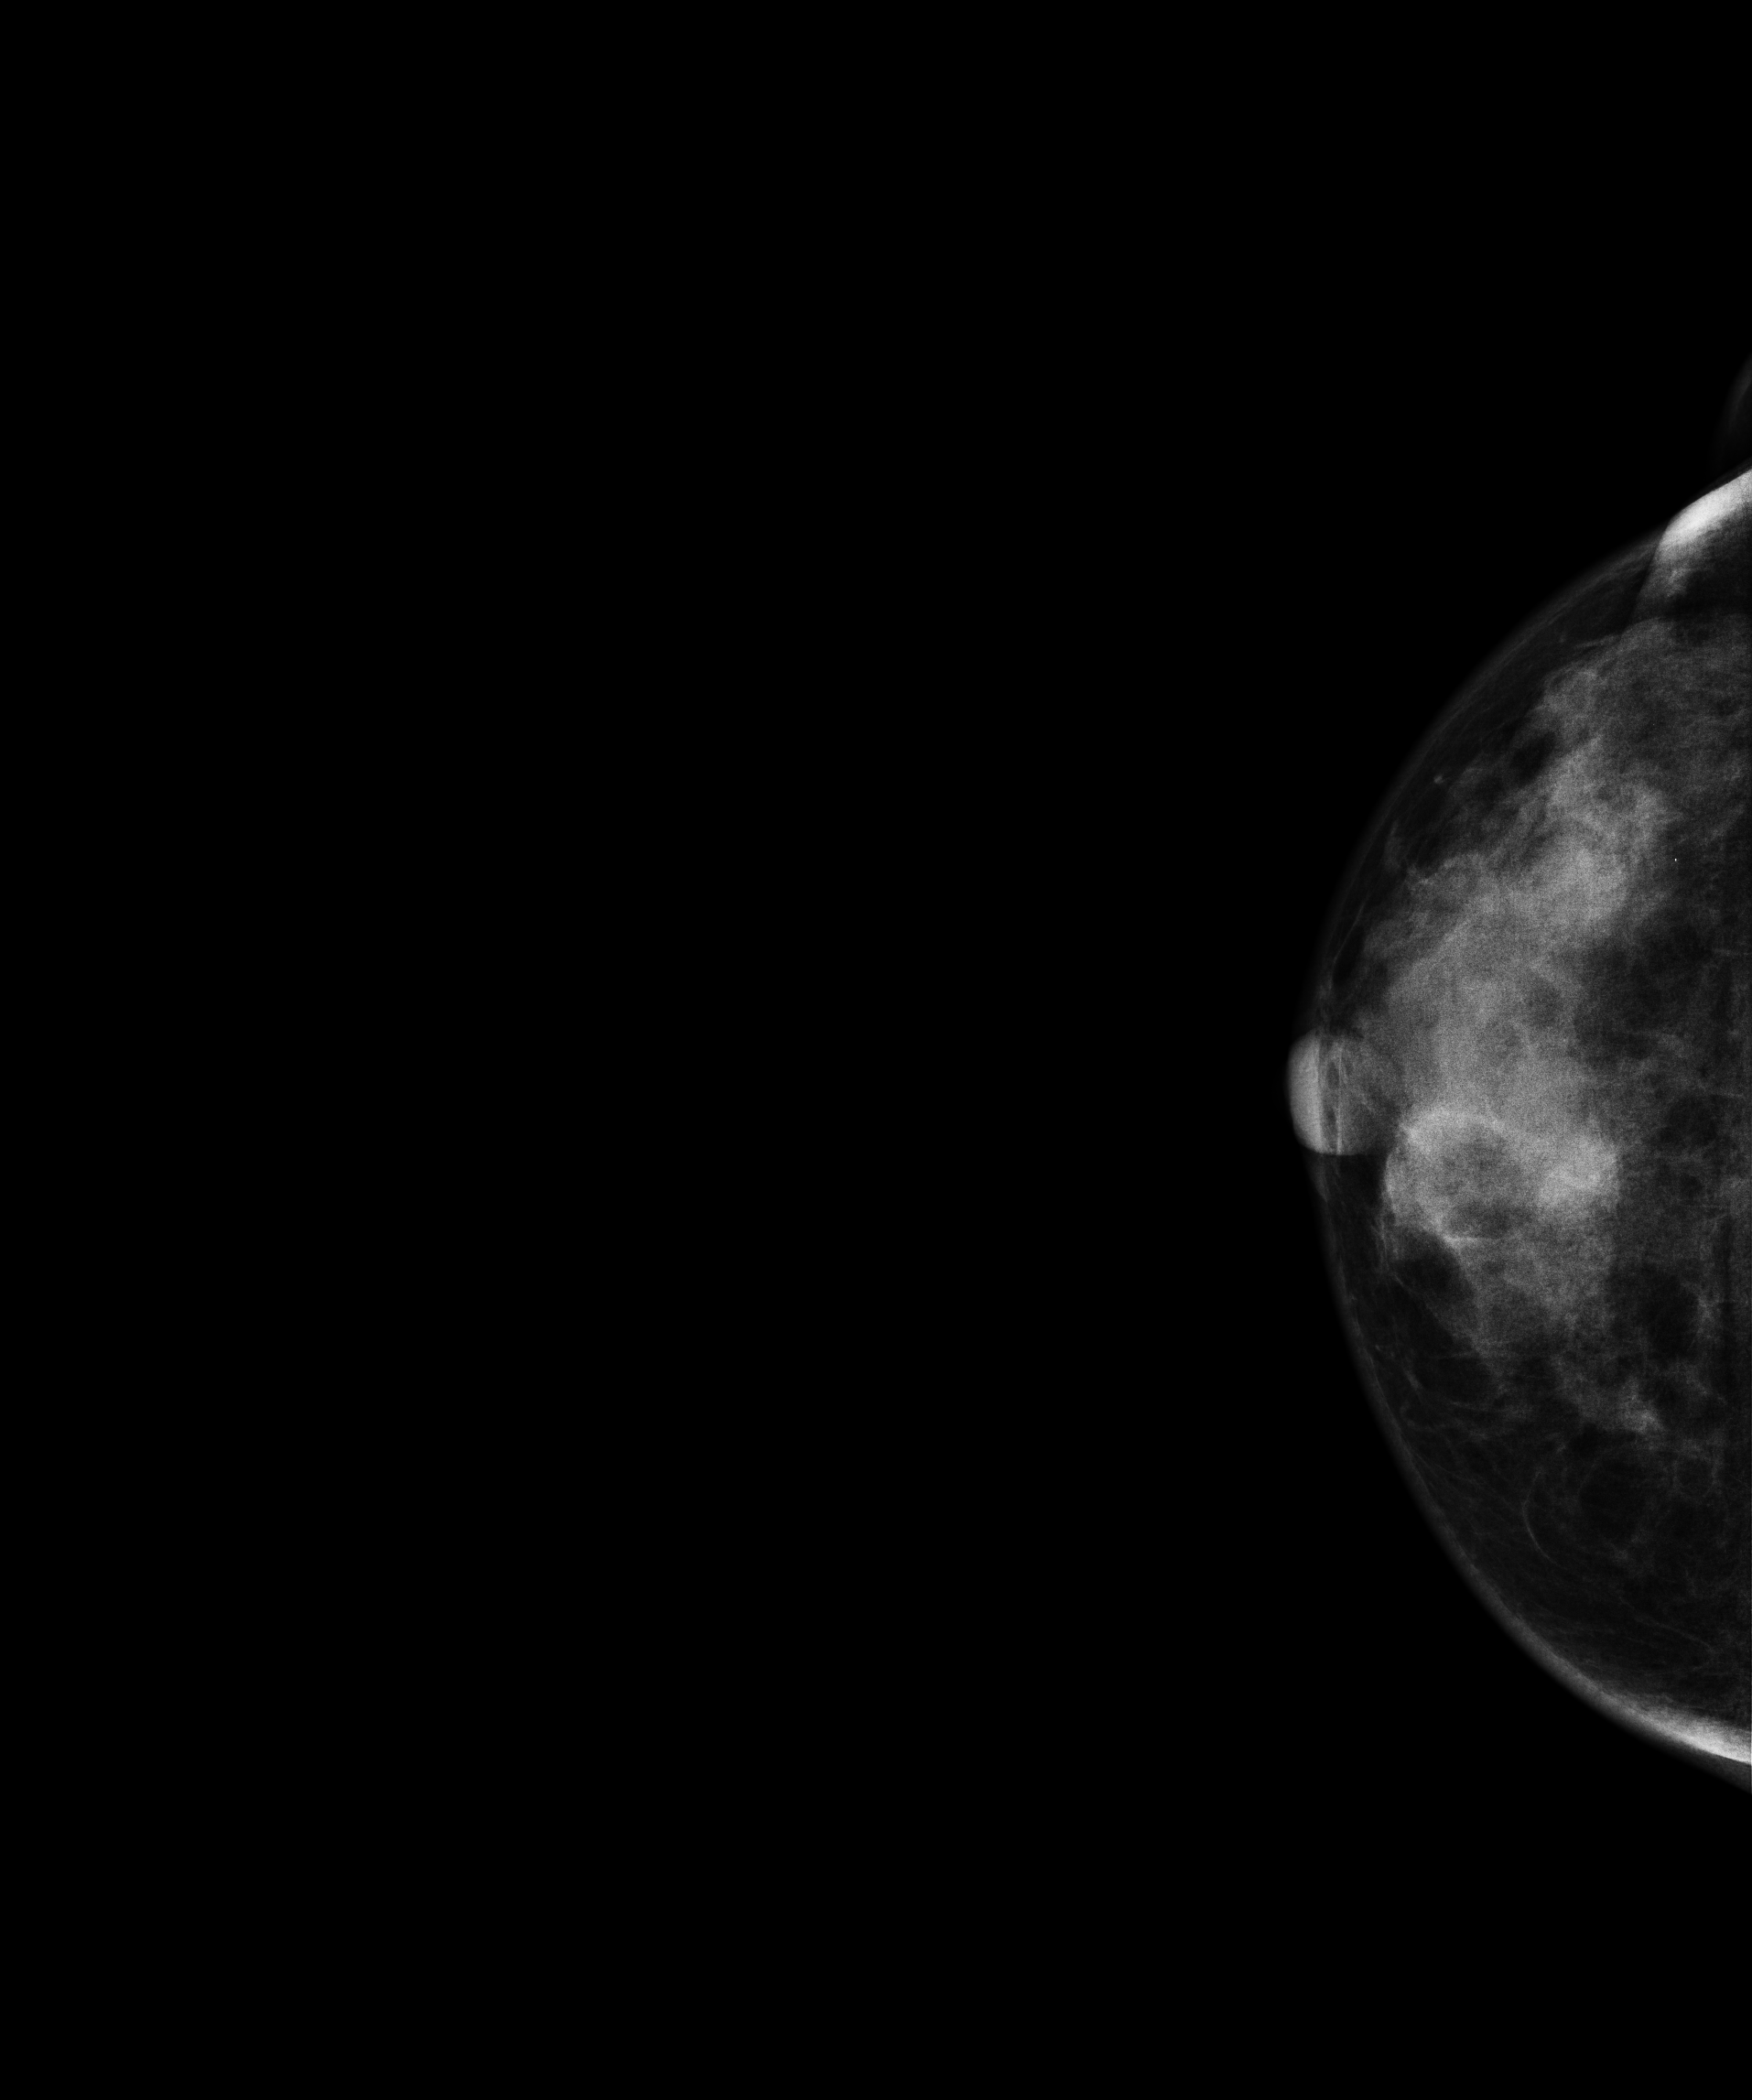
Cranio-caudal mammogram of the right breast. 64 y/o patient.
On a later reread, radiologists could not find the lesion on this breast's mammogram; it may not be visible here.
This breast has a mass, biopsy-proven malignant. Molecular subtype: luminal B.